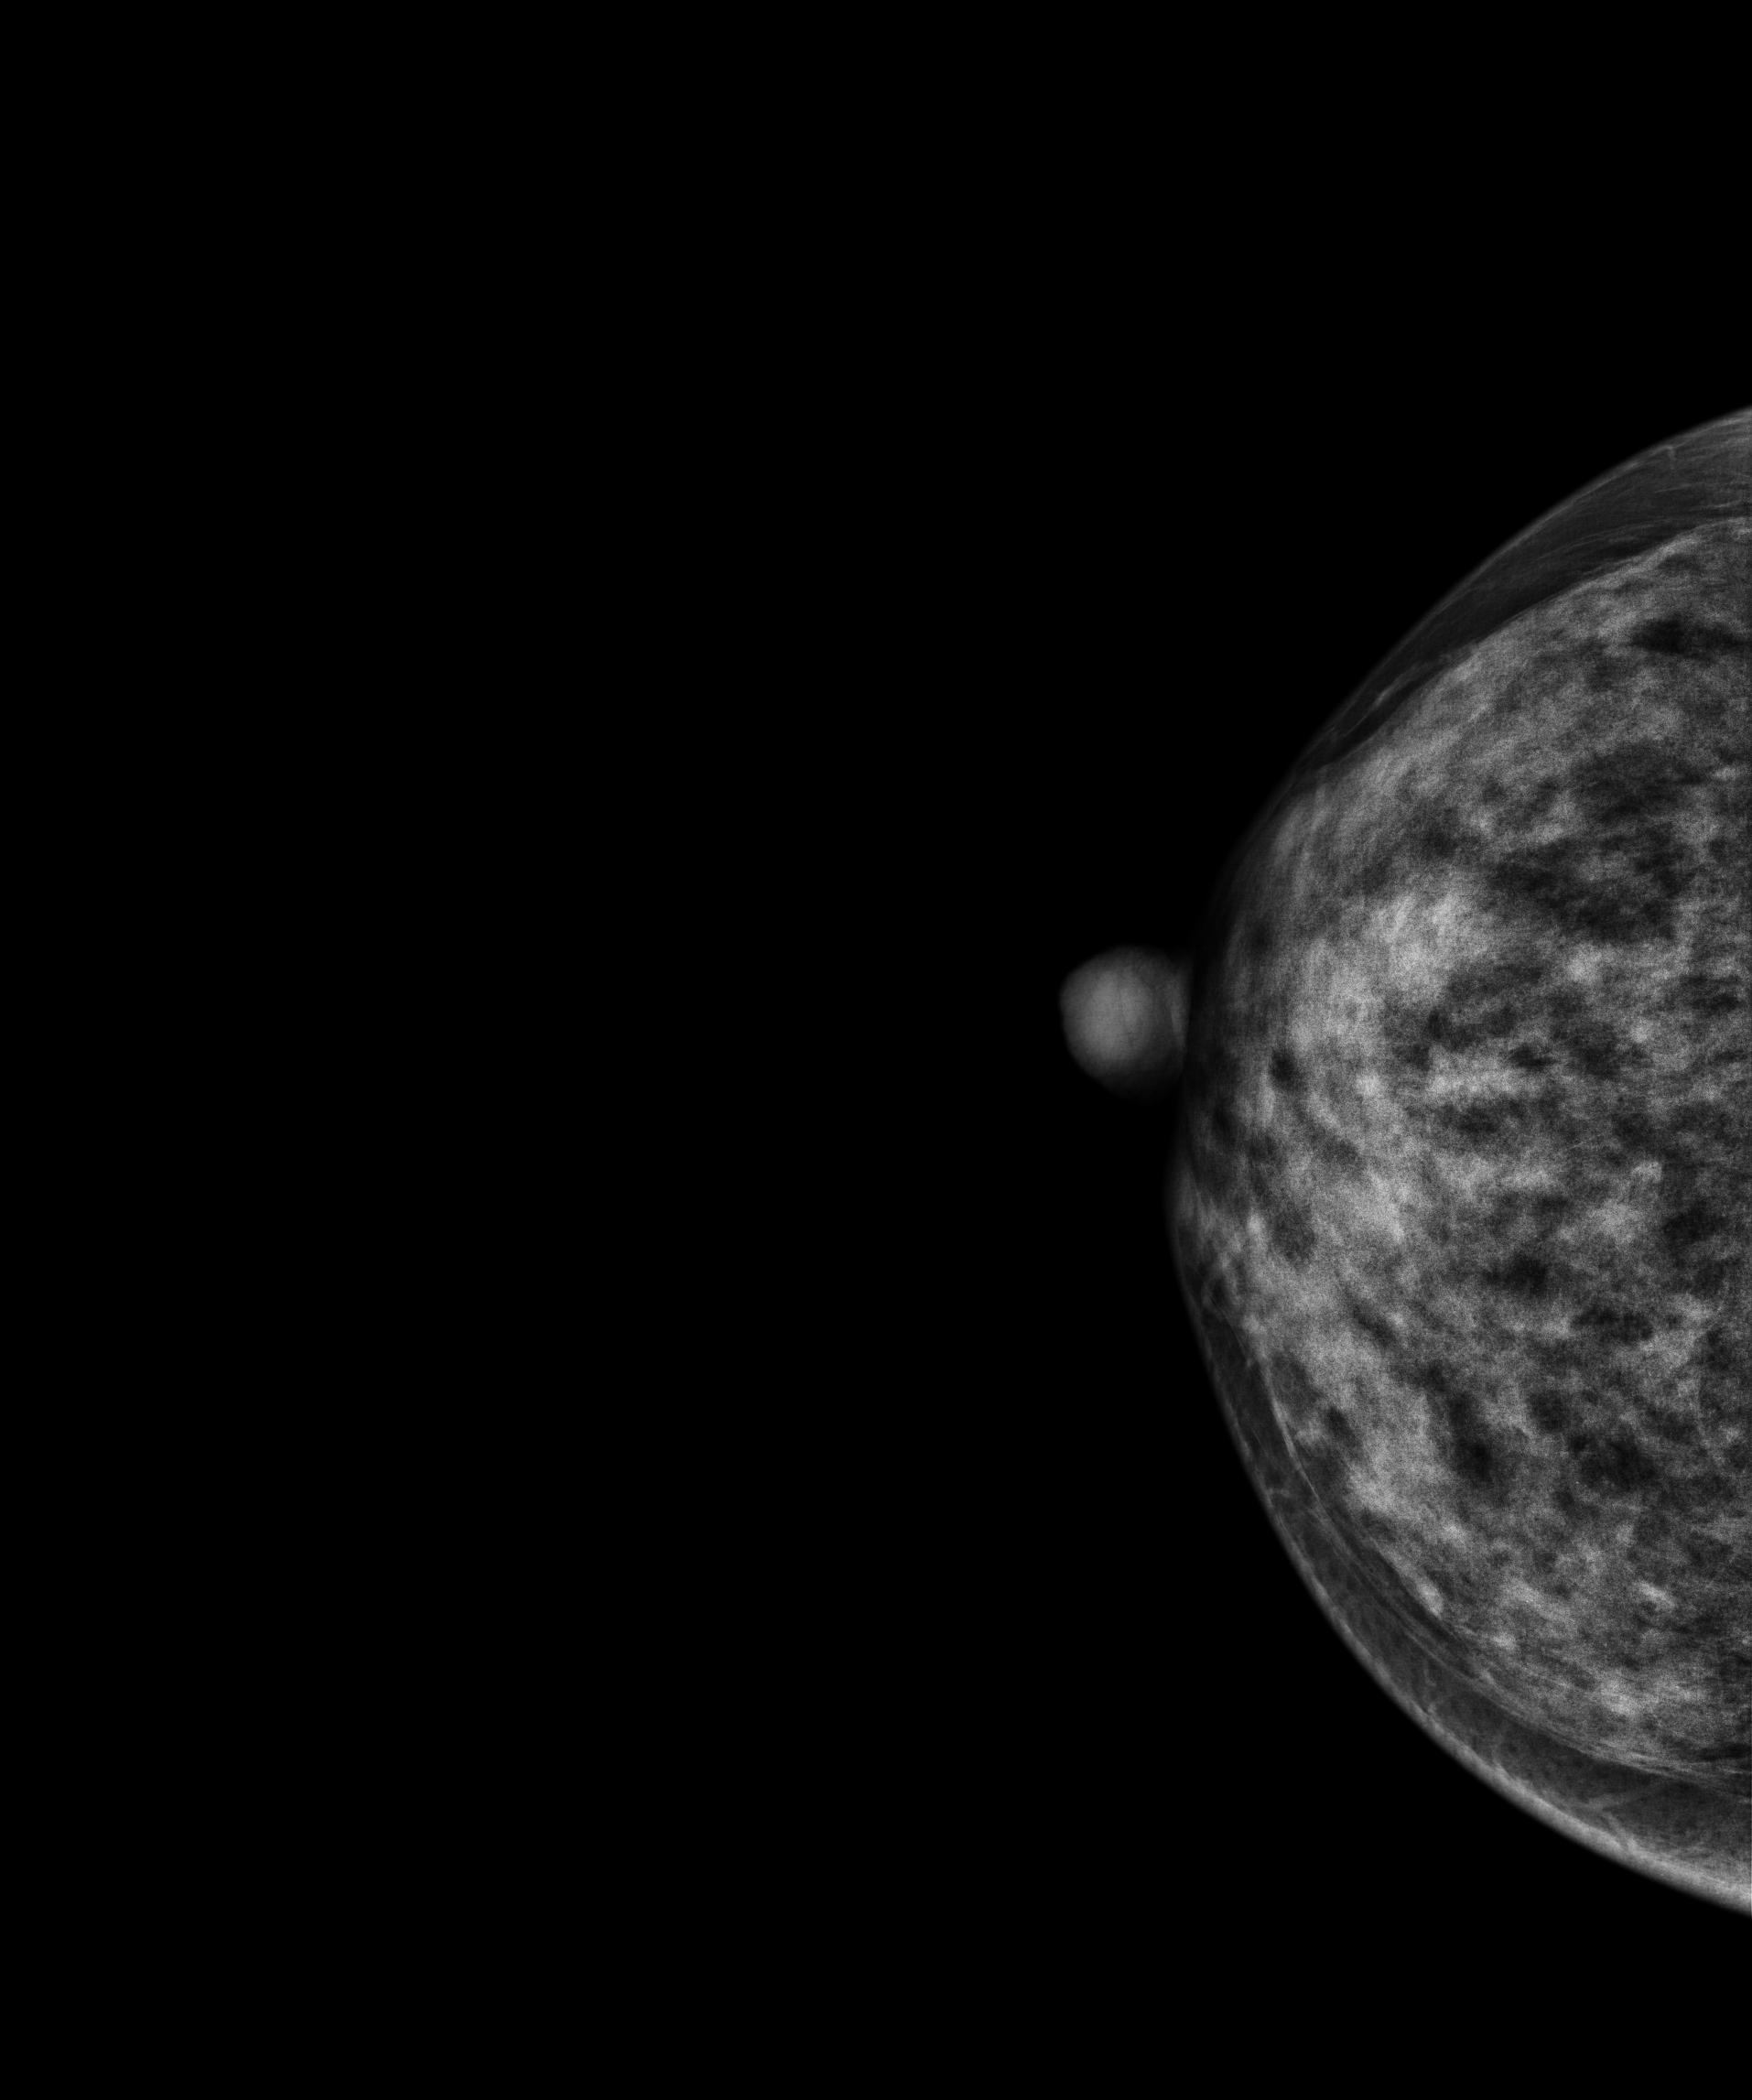
Right-breast mammogram, cranio-caudal. 47 y/o patient.
Contralateral breast — no documented abnormality on this side.